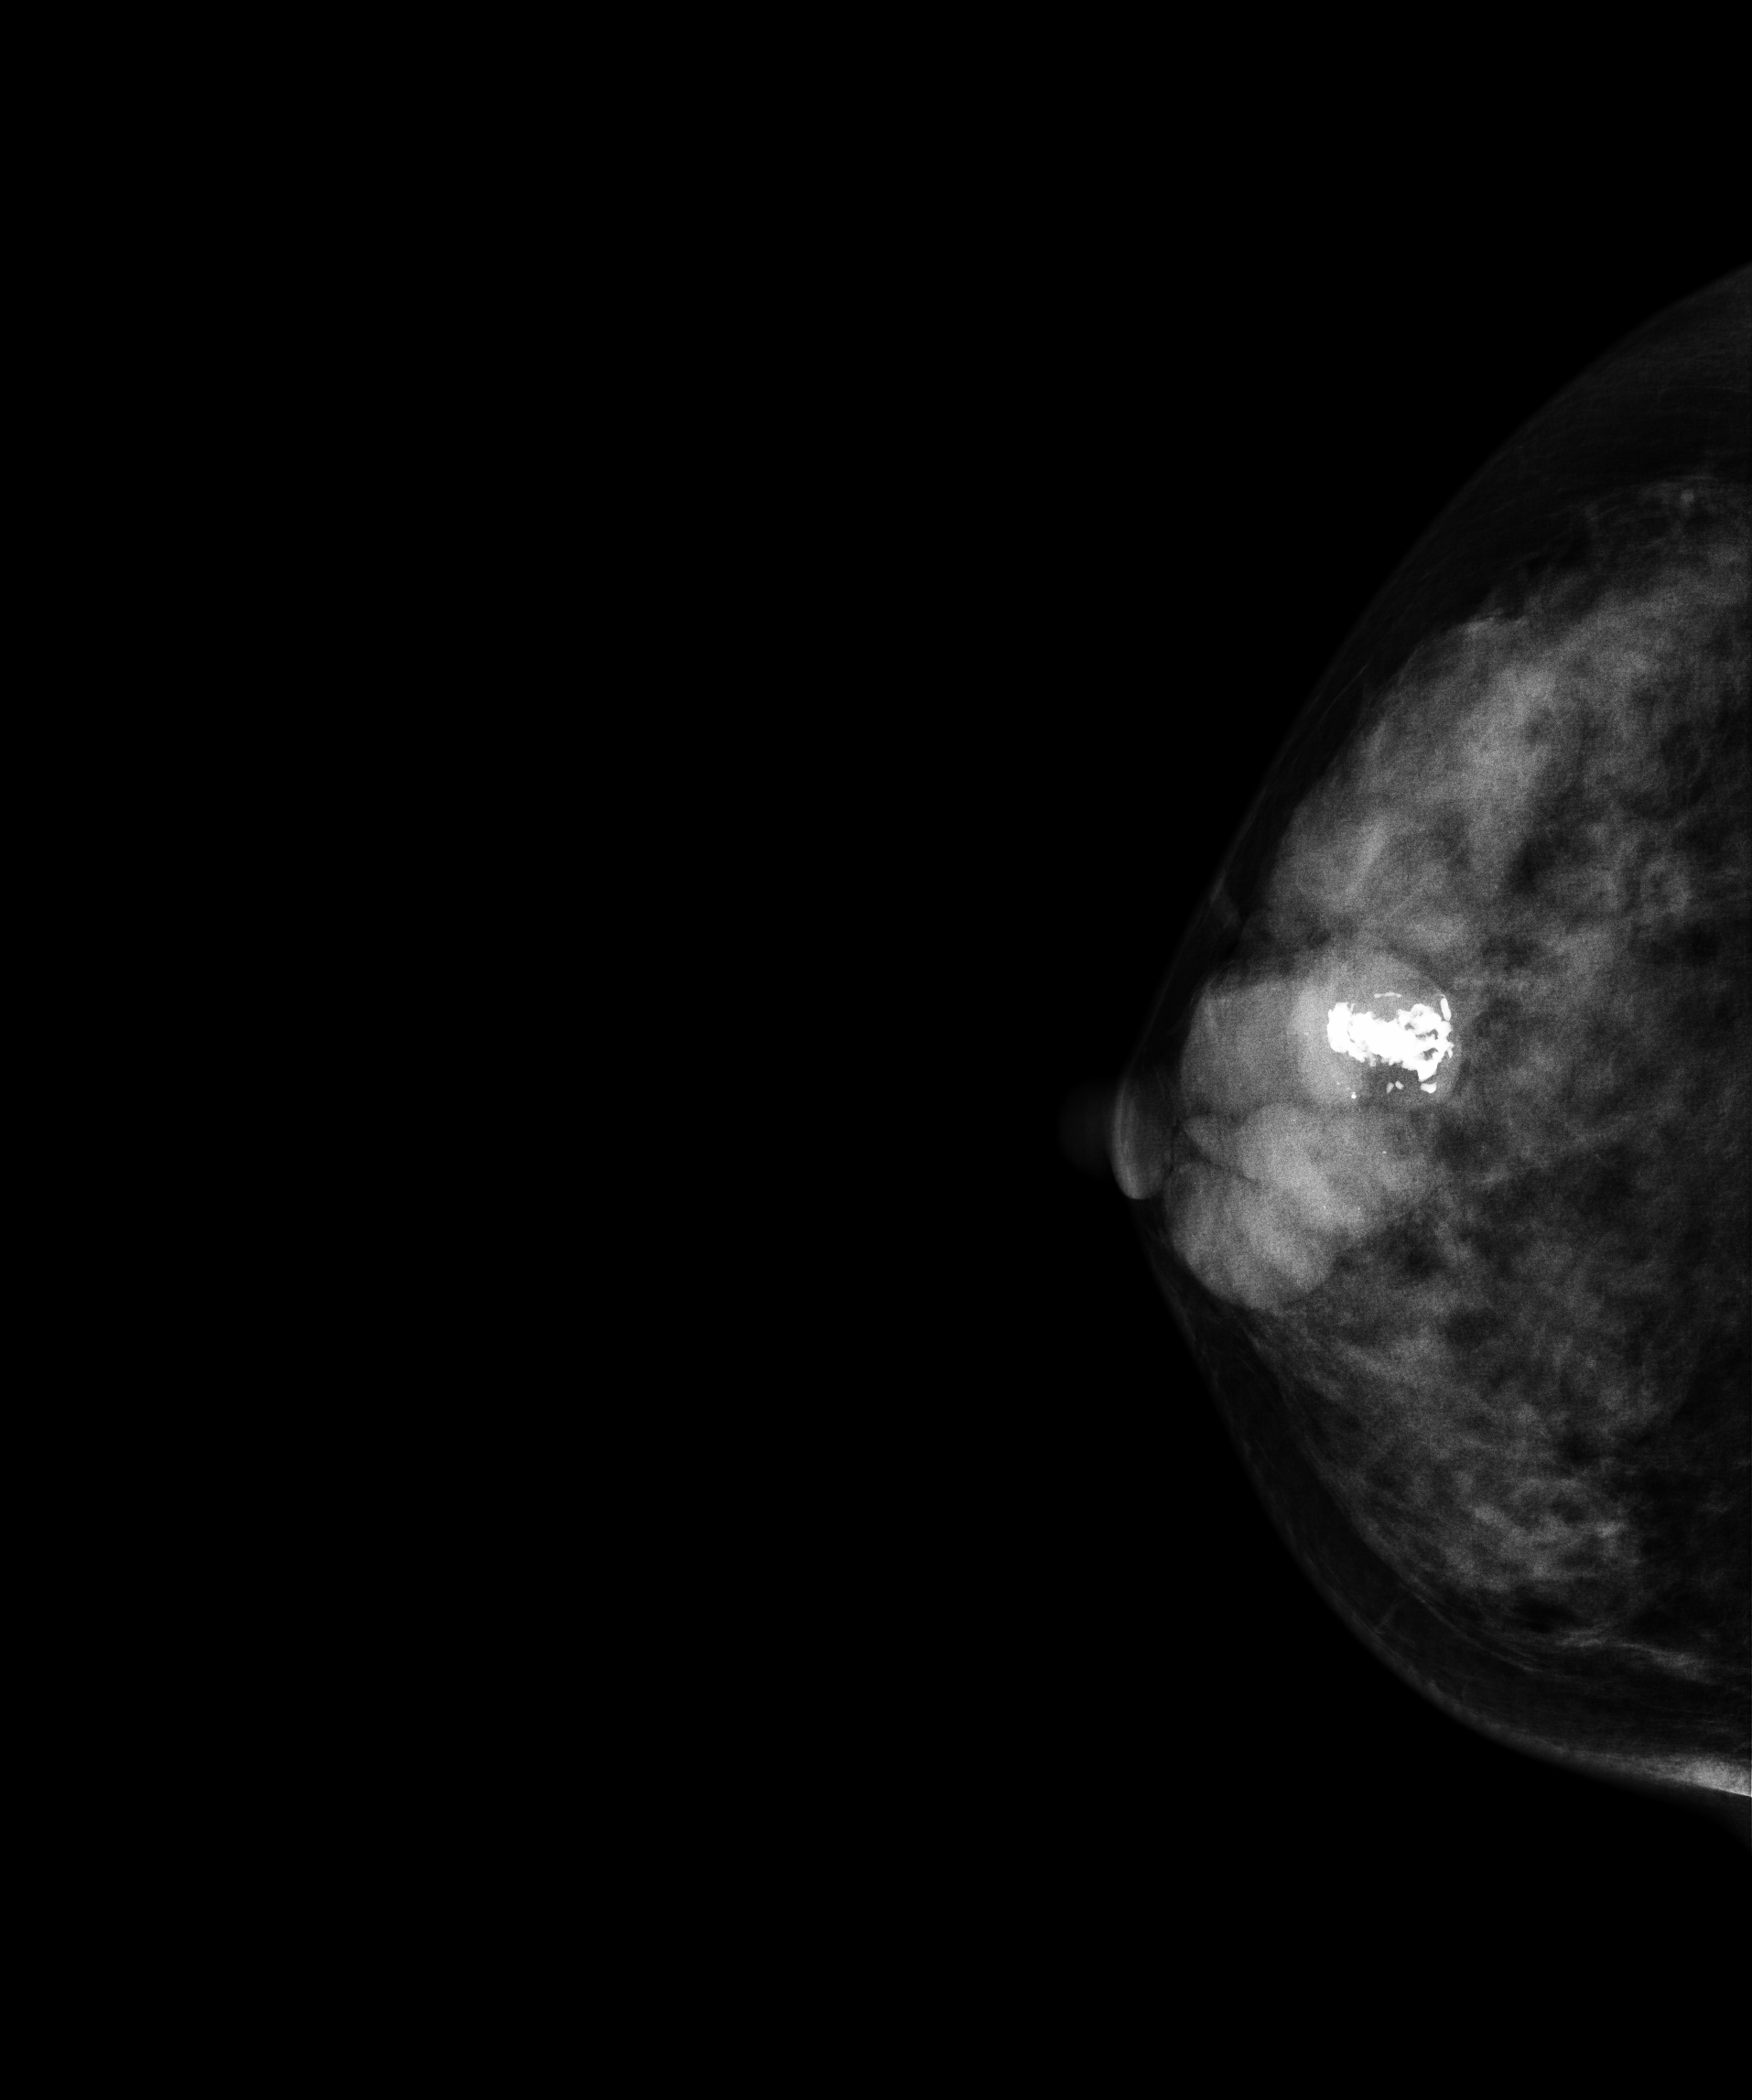
Digital mammography. Right breast, cranio-caudal projection. Patient age 30.
This breast has a mass and calcifications, biopsy-confirmed benign.